Digital mammography. Right breast, MLO projection. Patient age 61.
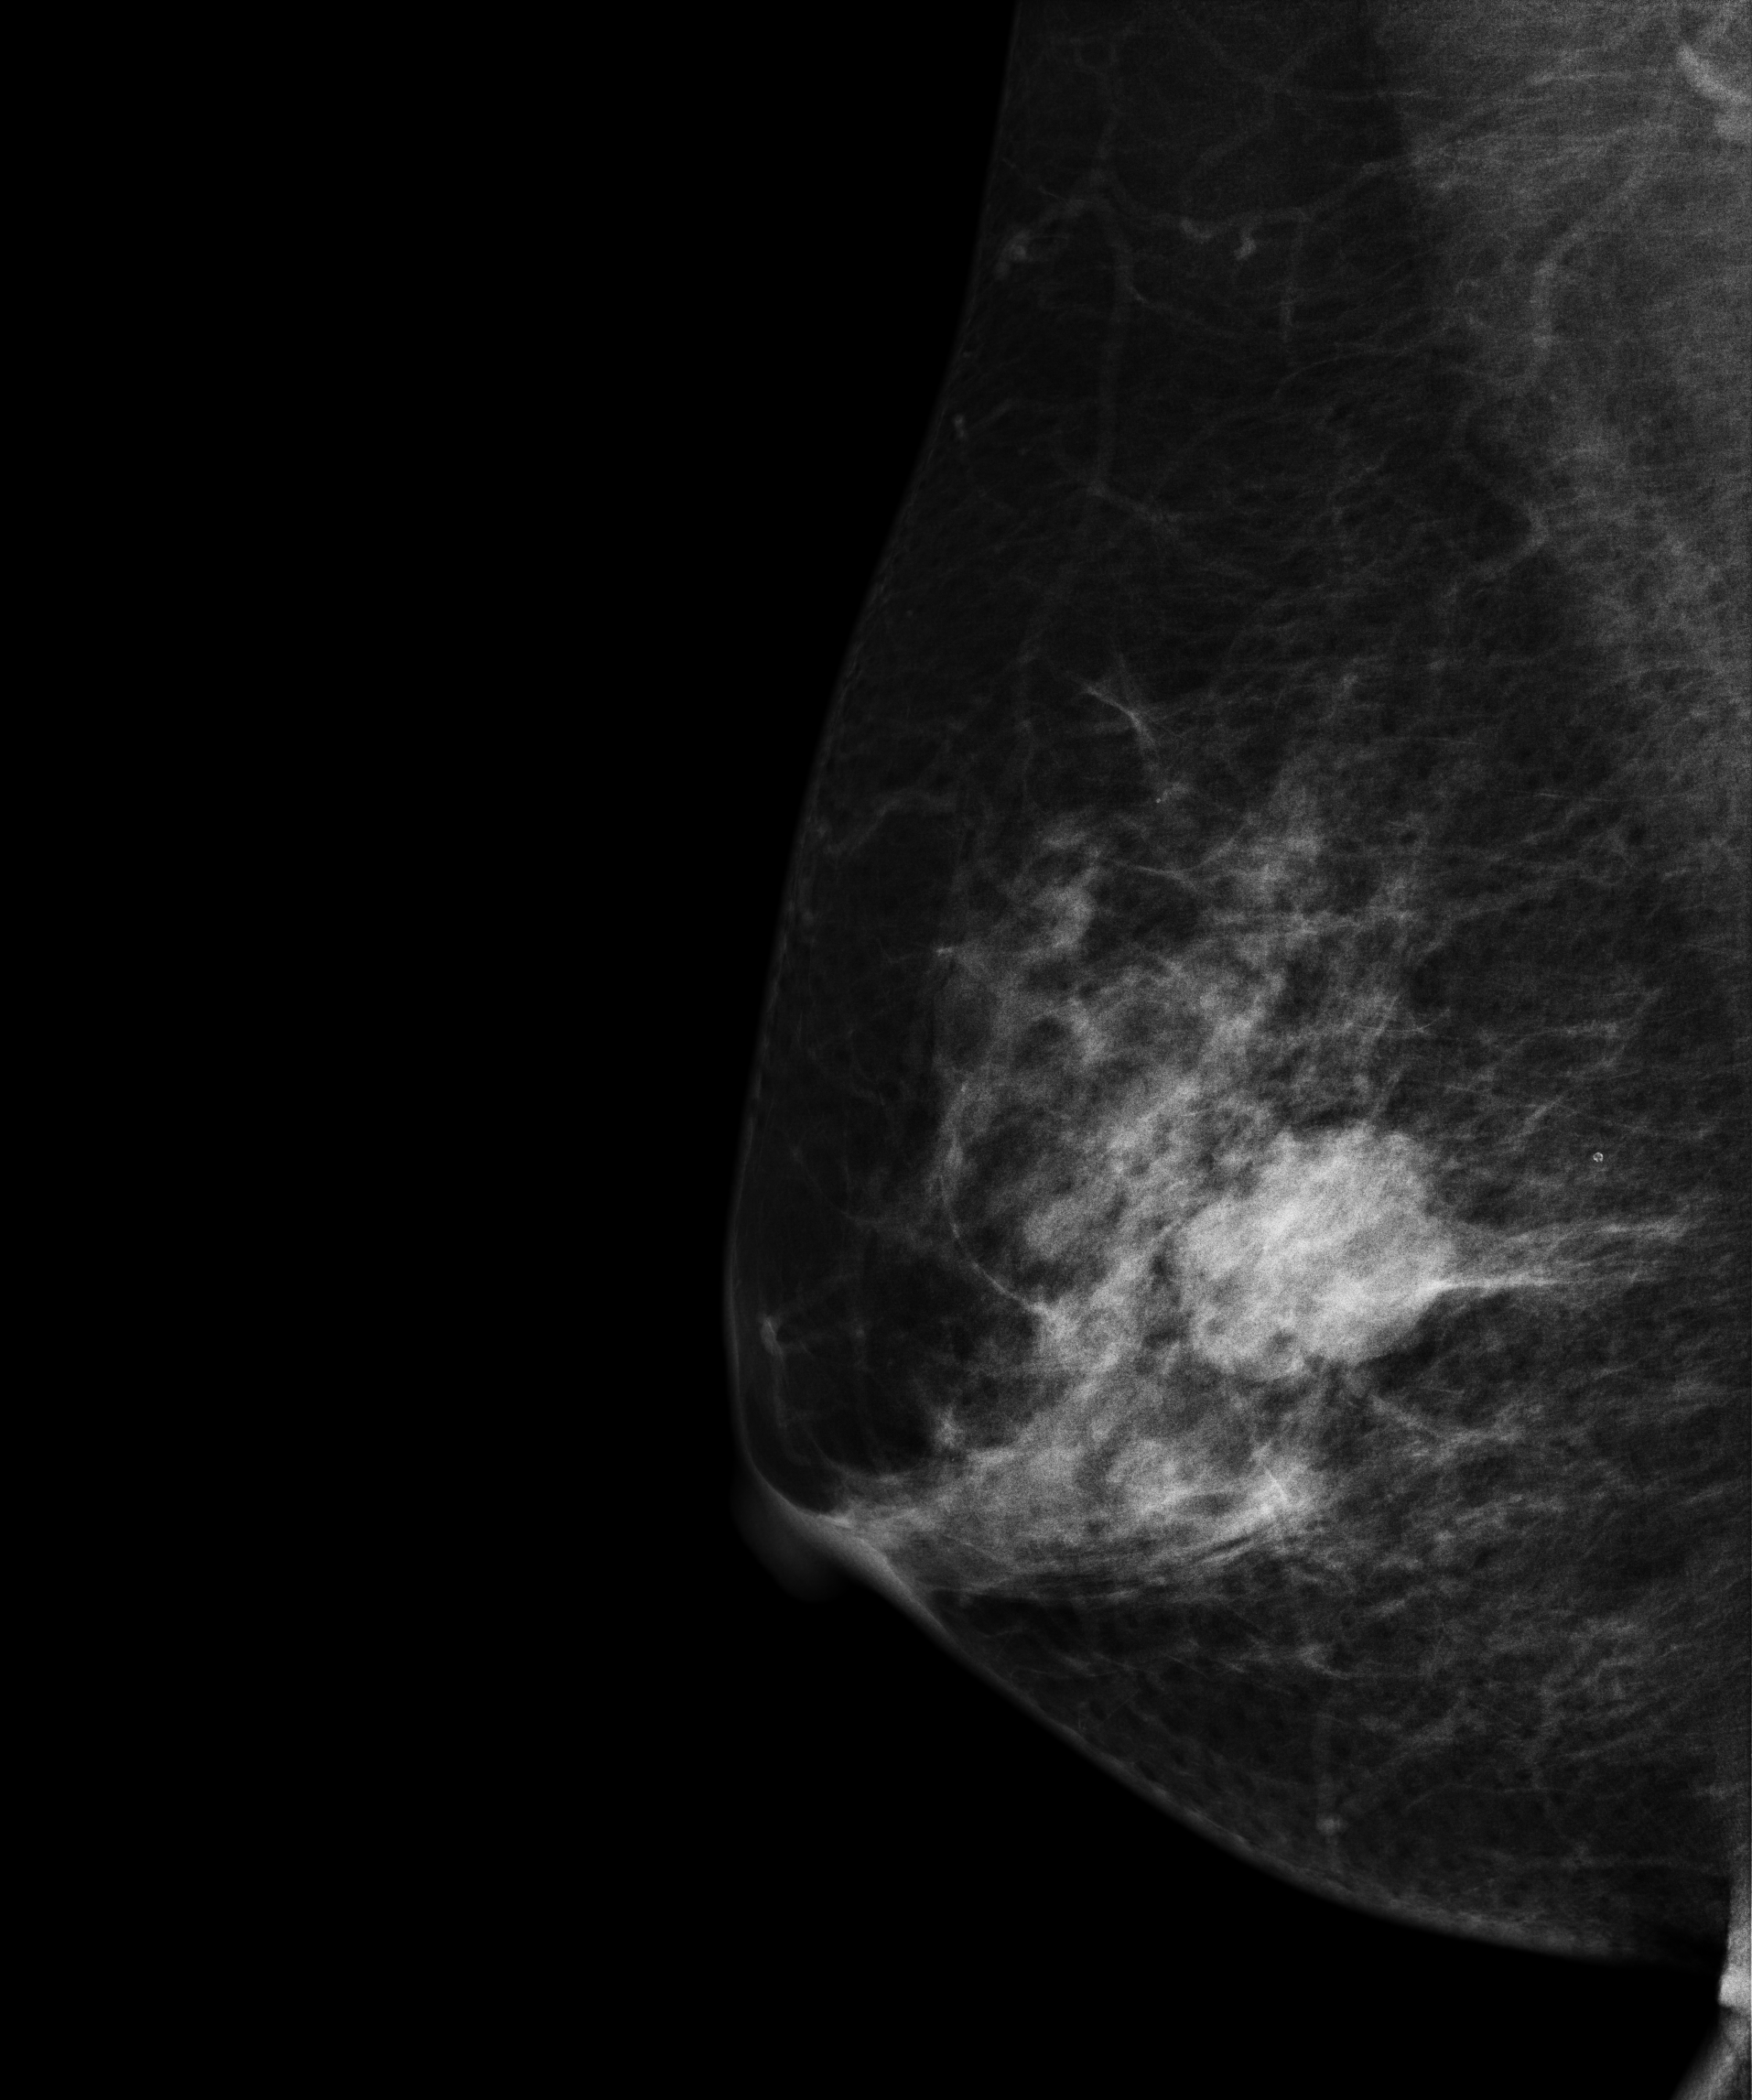
This breast has a mass, biopsy-confirmed malignant.